Mammogram — left cranio-caudal. 33 y/o patient.
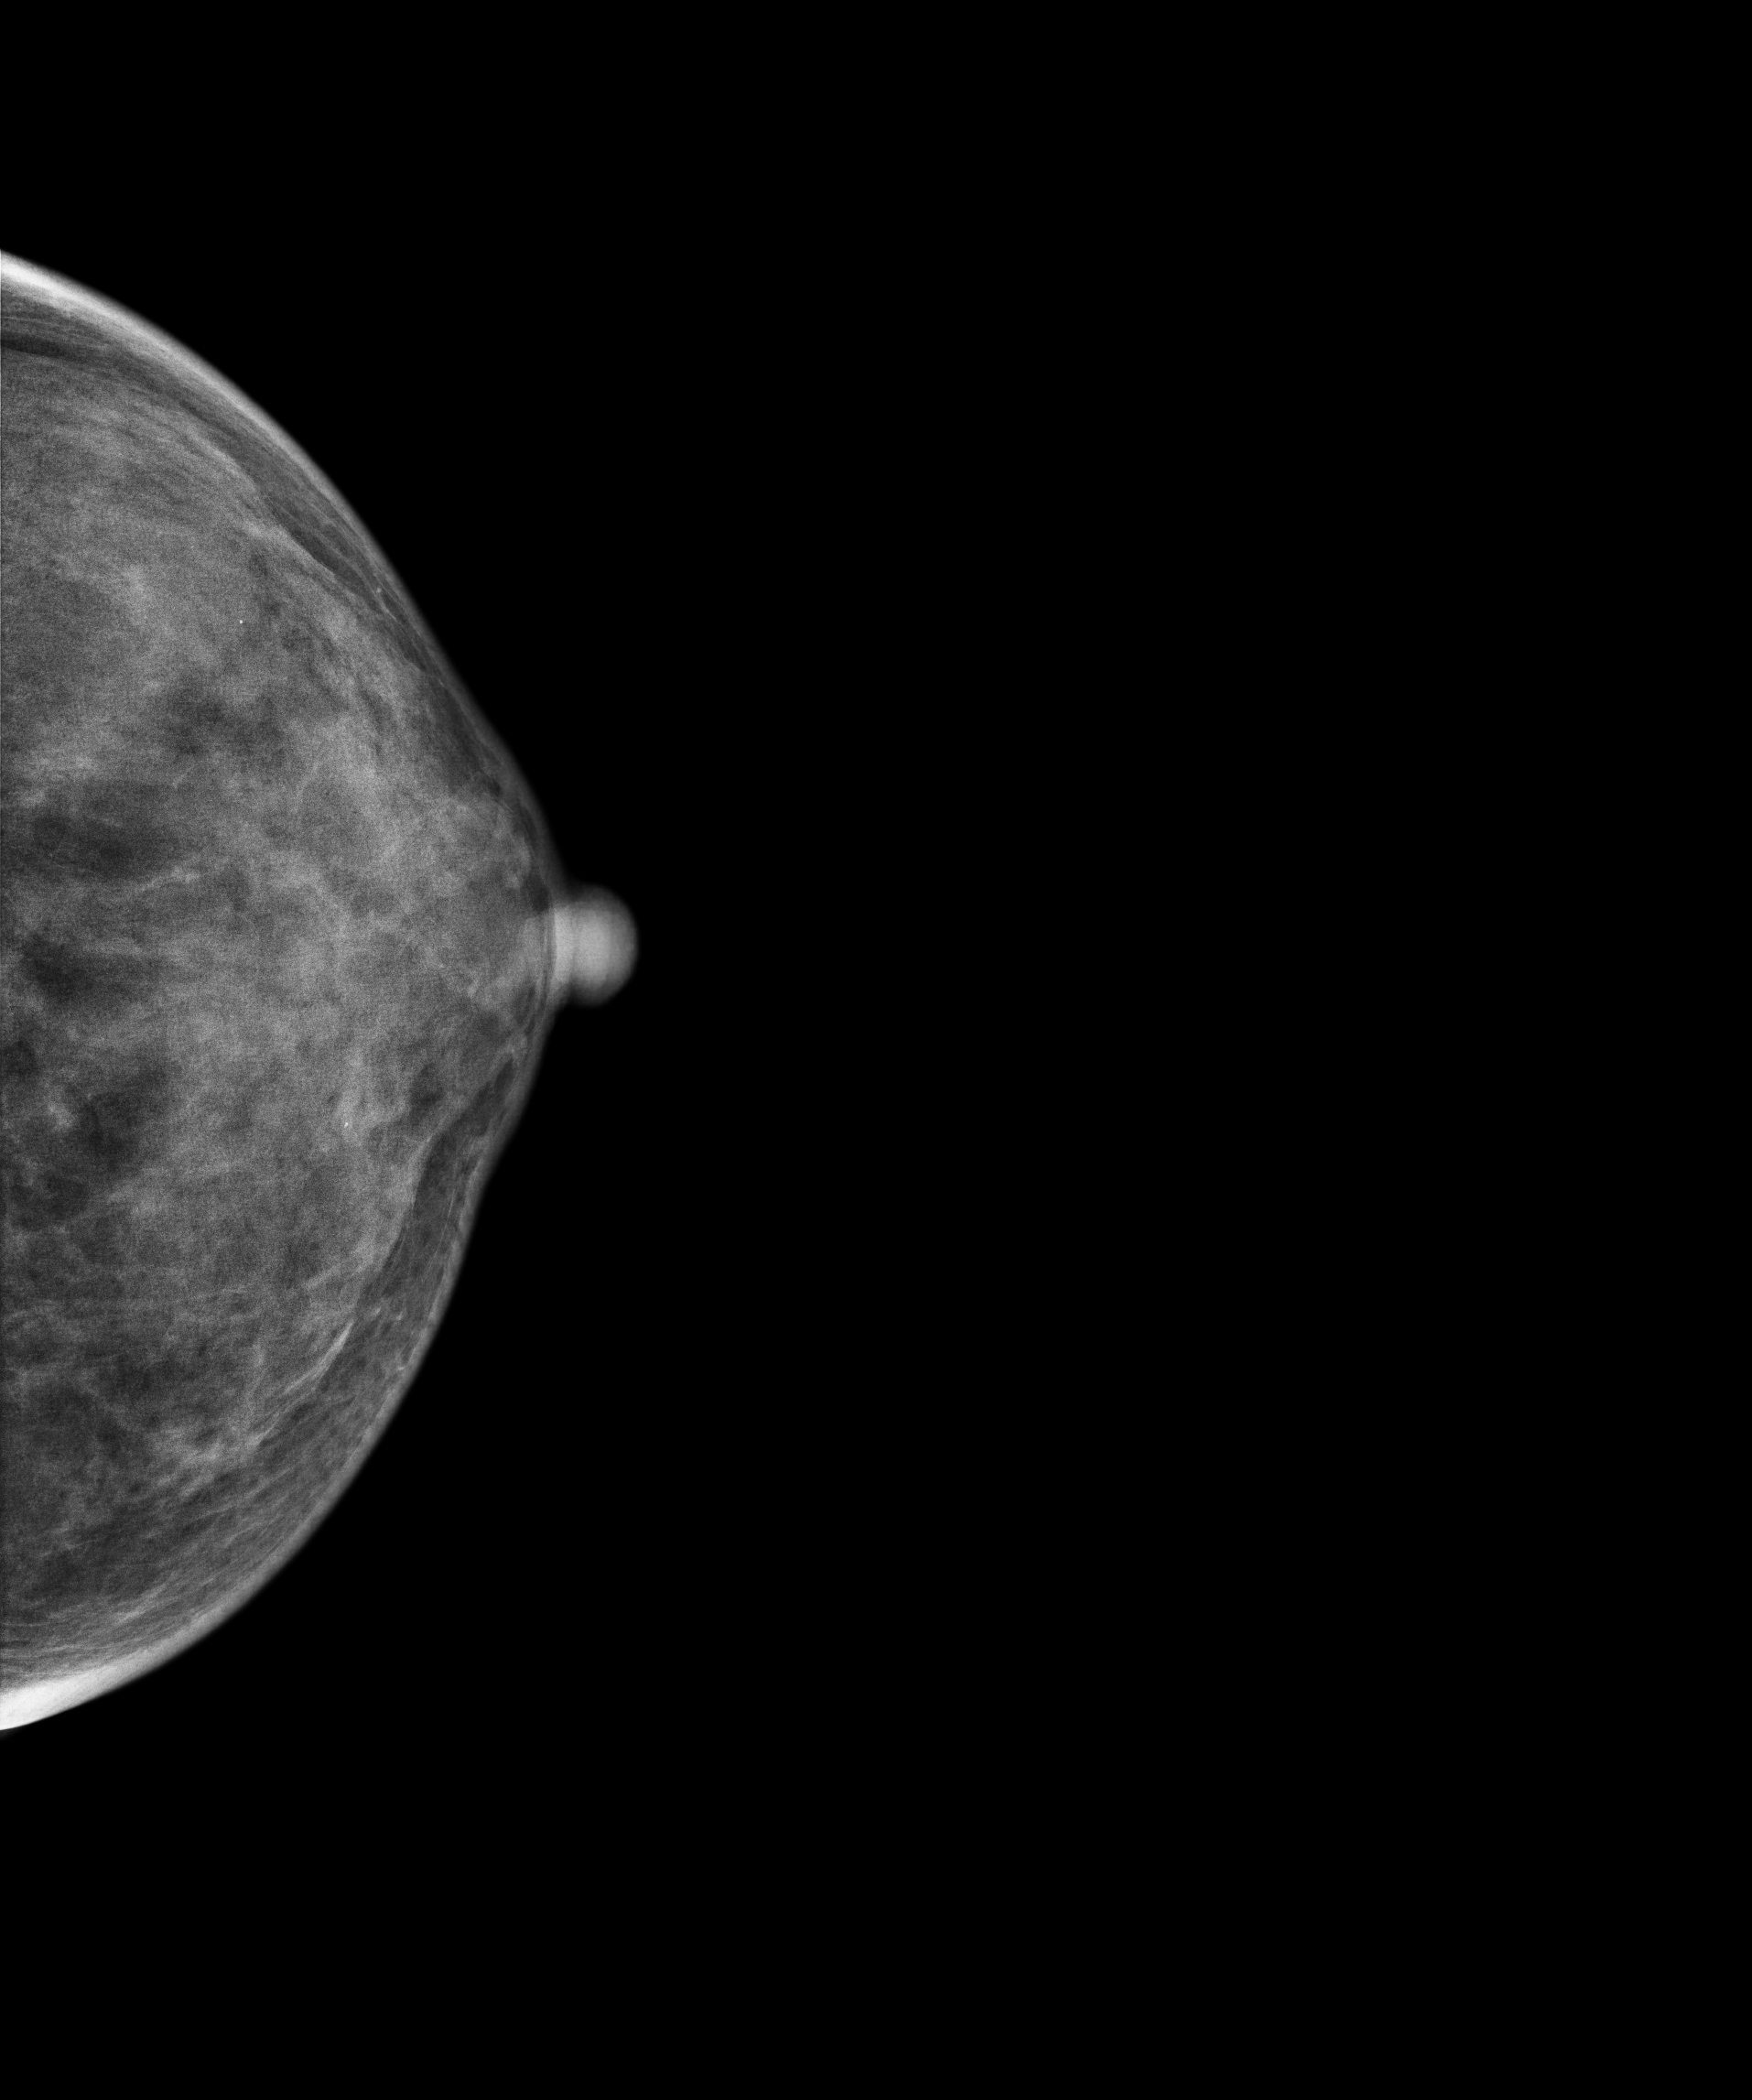
This breast has a mass, histologically confirmed malignant.